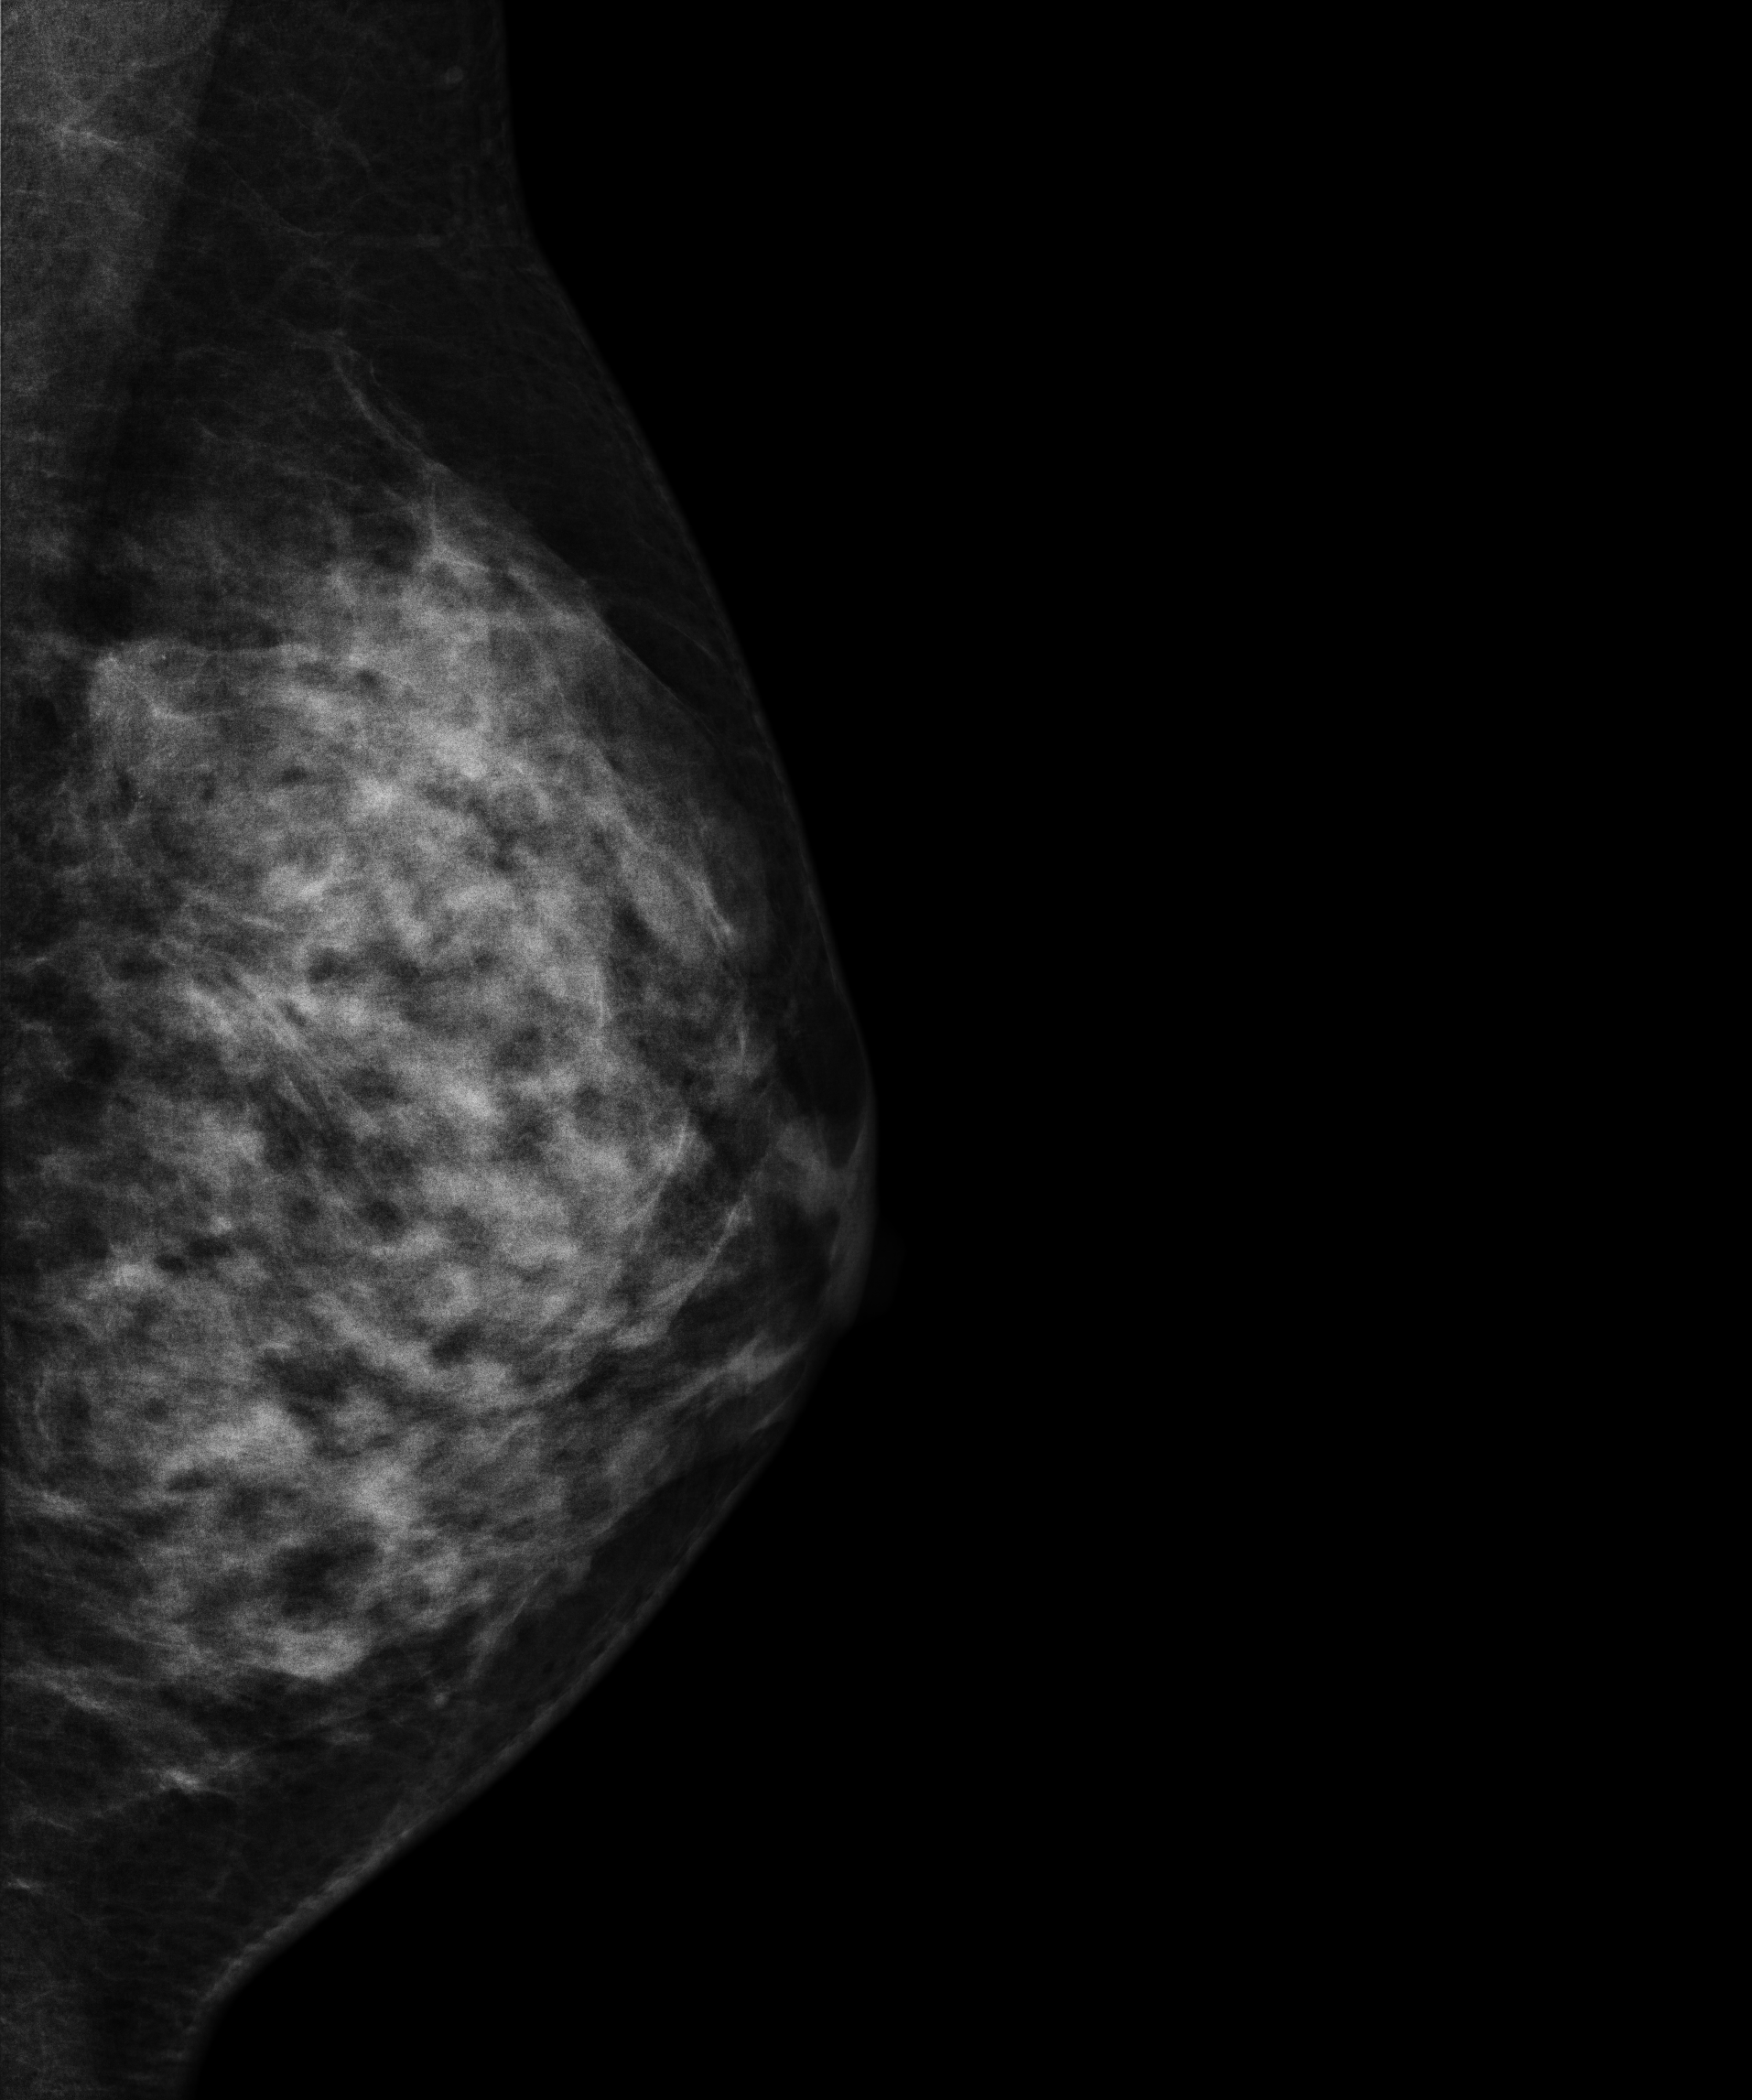
Mammogram, left breast, medio-lateral oblique view. Patient age 43.
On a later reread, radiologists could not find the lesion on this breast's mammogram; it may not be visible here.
This breast has a mass, biopsy-proven malignant.